Mammogram — right cranio-caudal. 45 y/o patient.
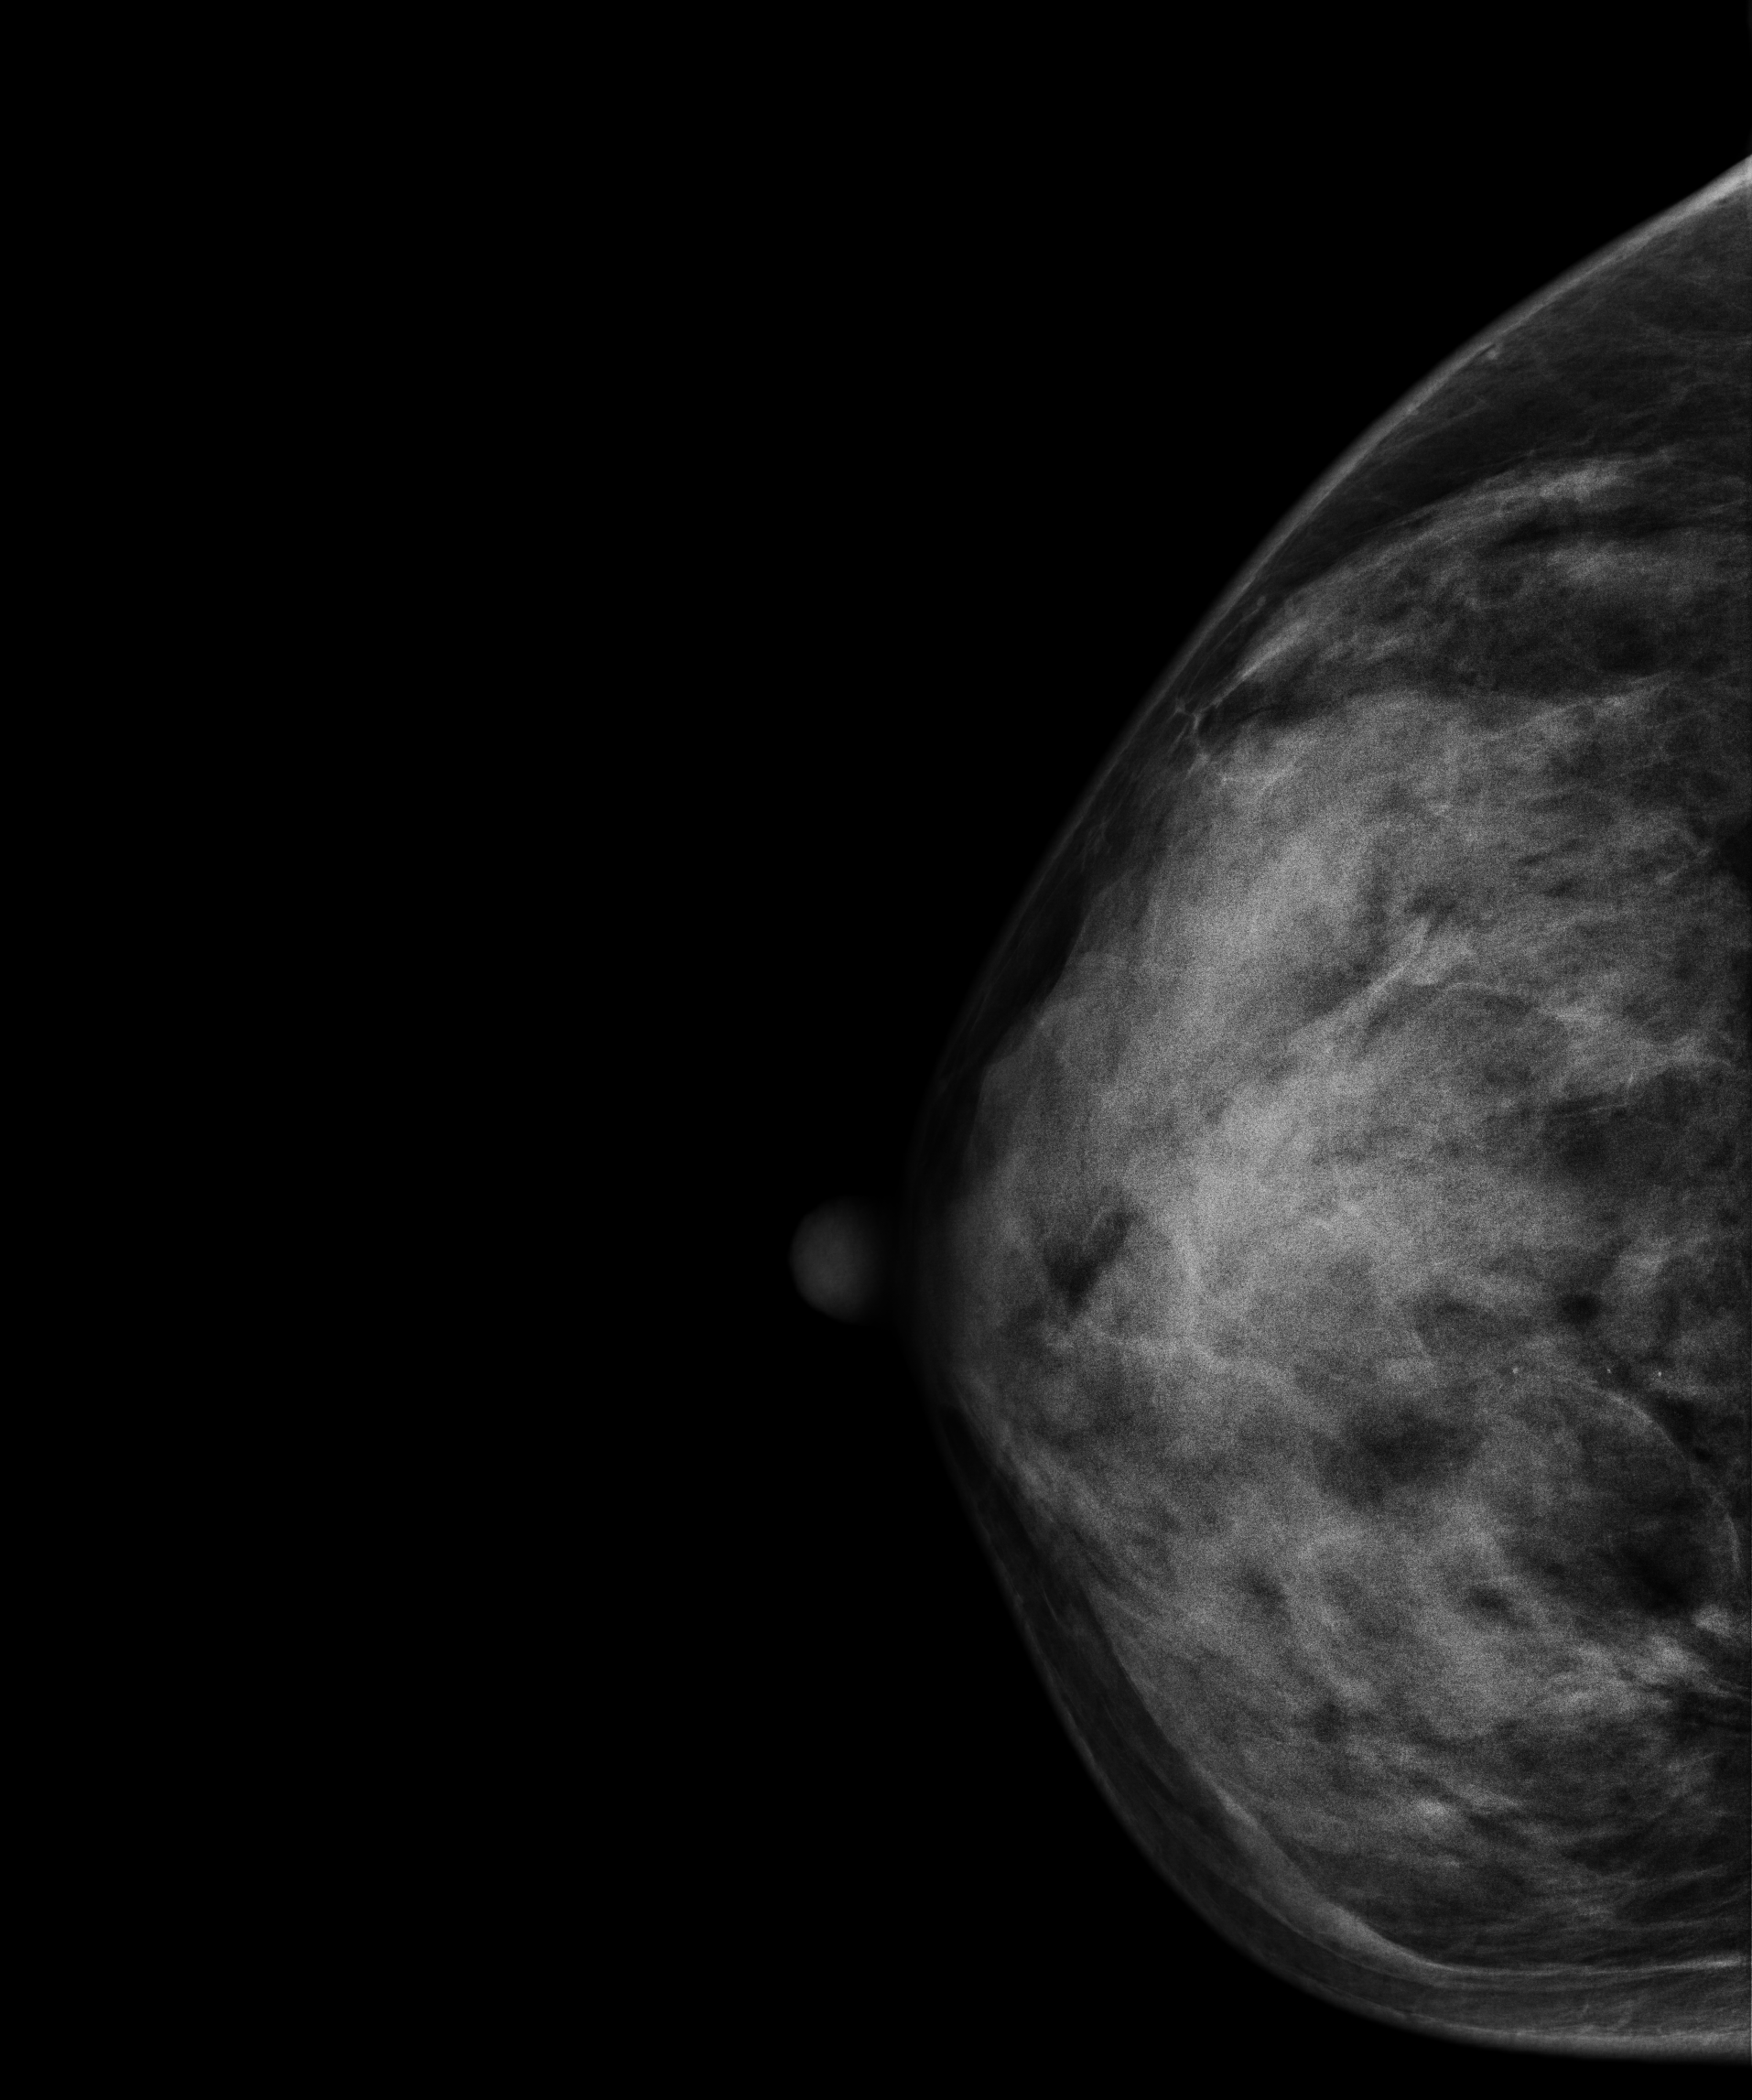
Contralateral breast — no documented abnormality on this side.